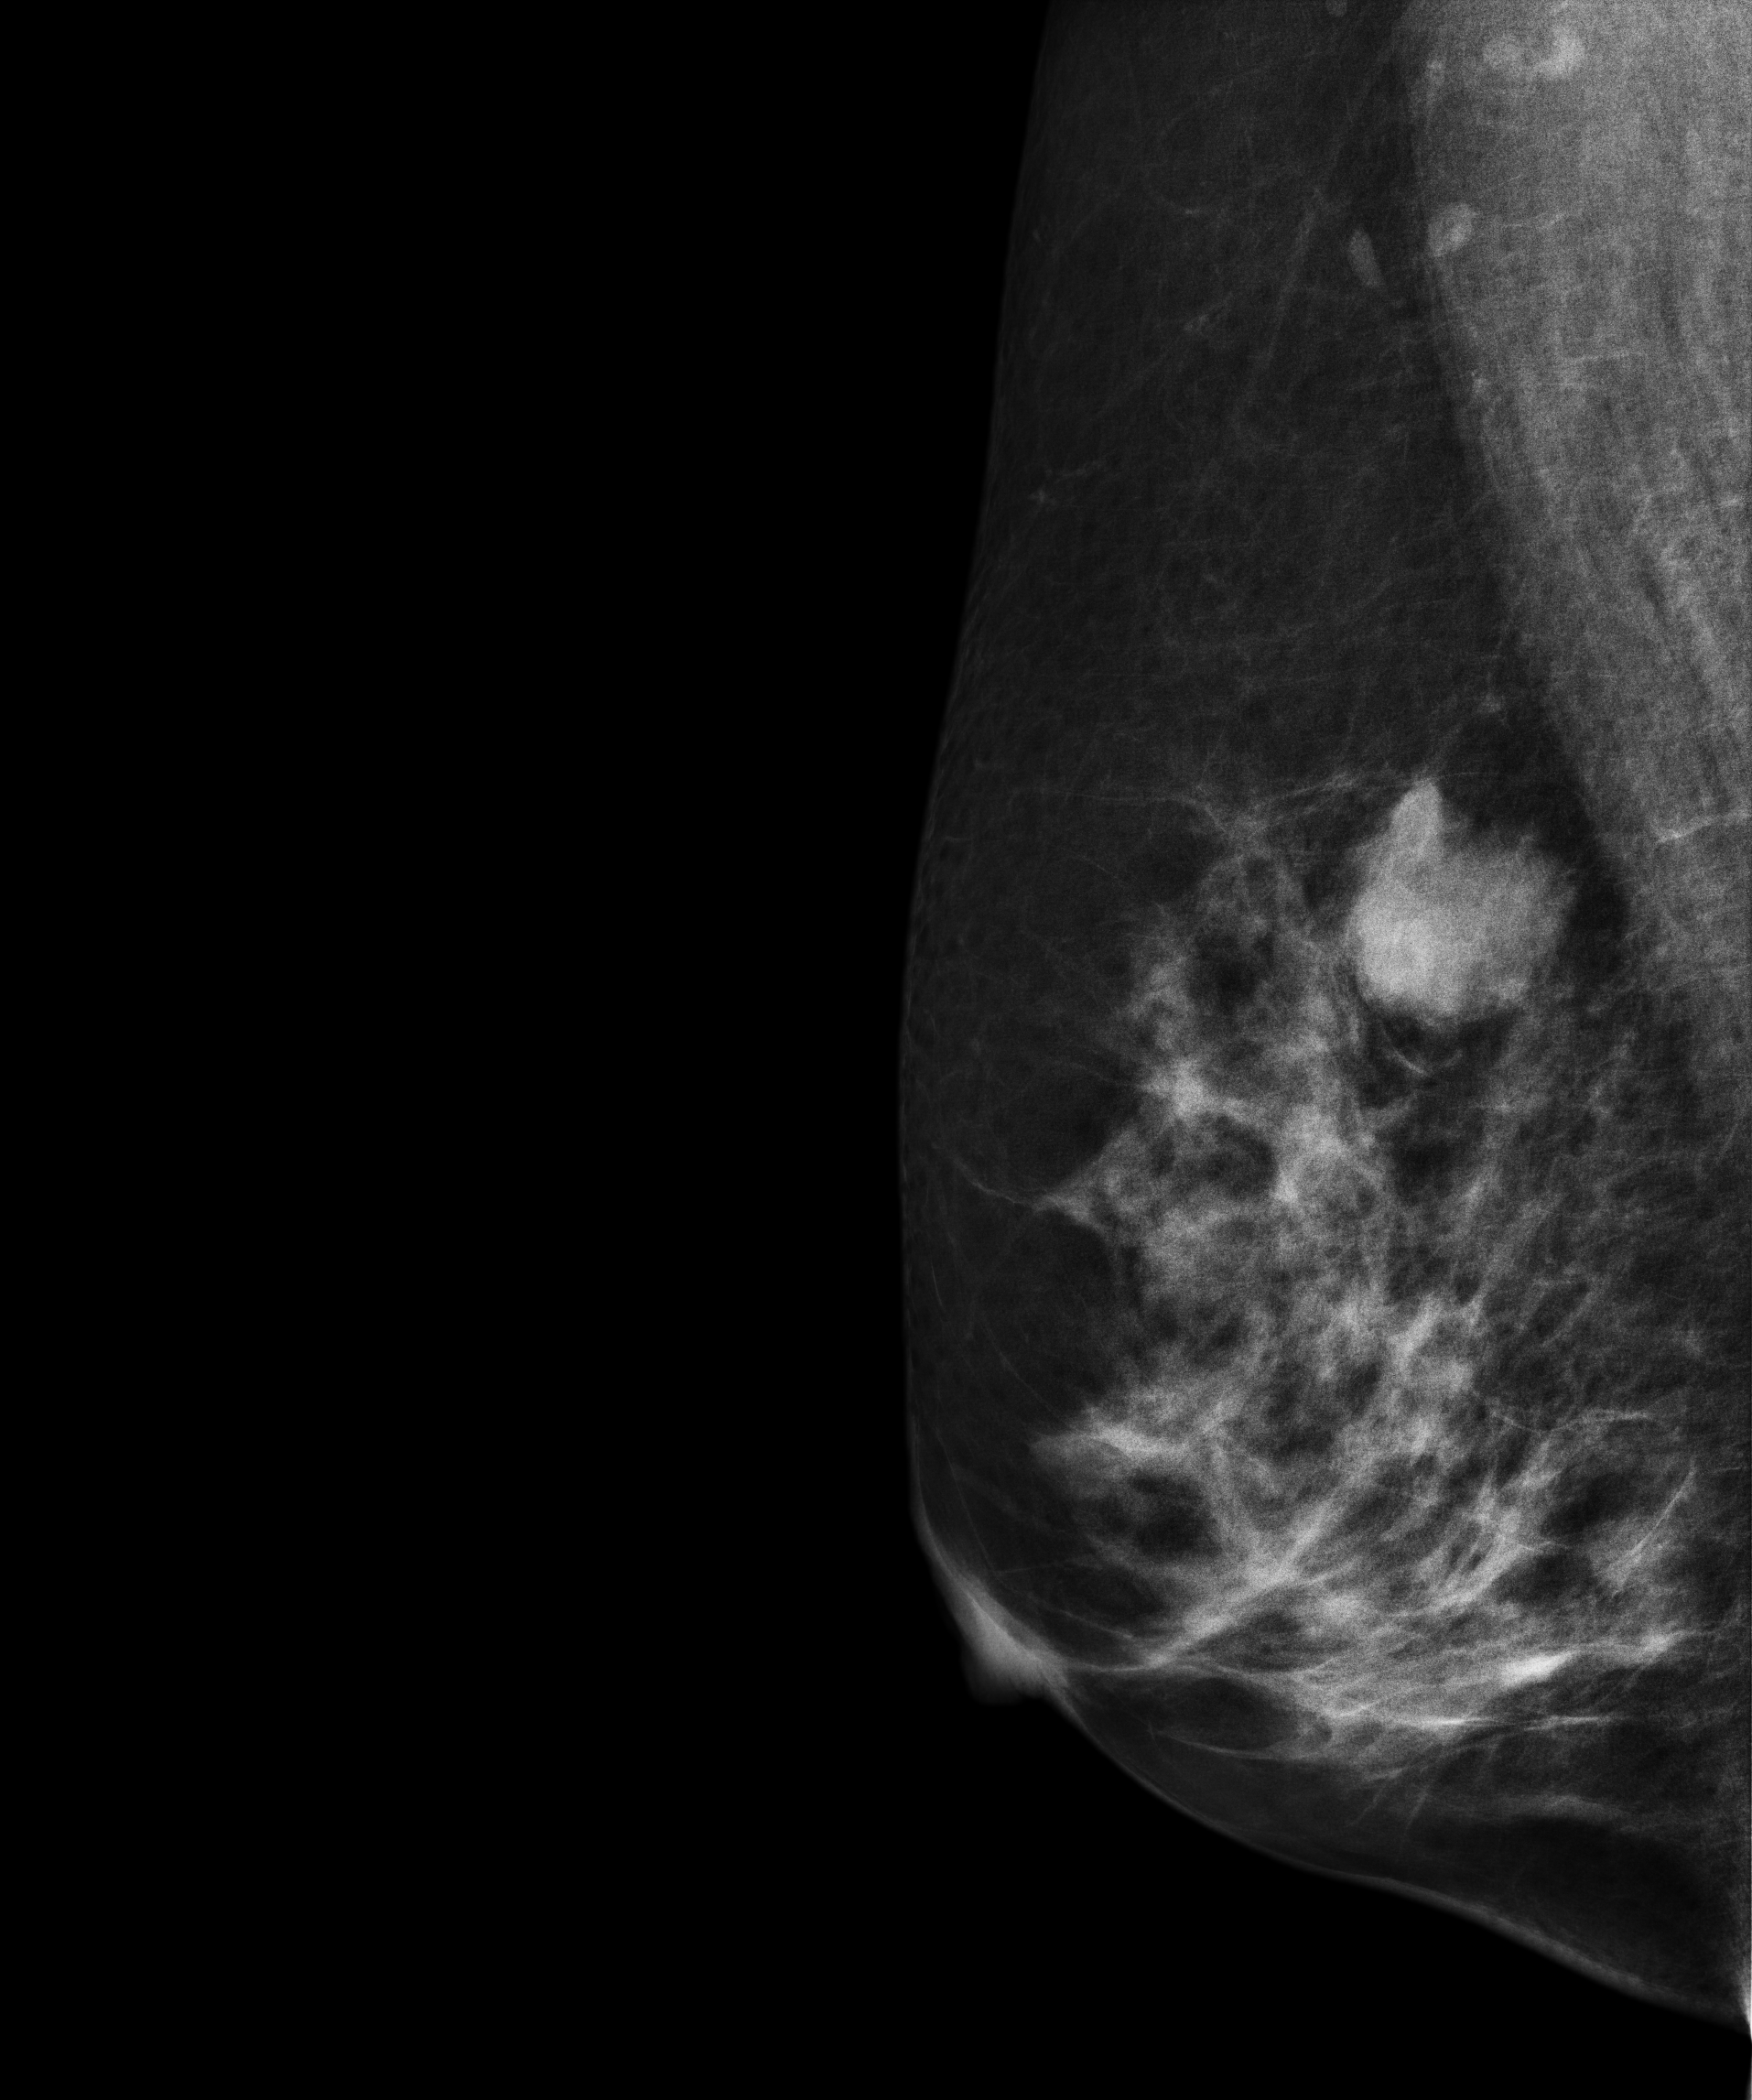
Digital mammography. Right breast, MLO projection. Patient age 58.
This breast has a mass, biopsy-confirmed benign.